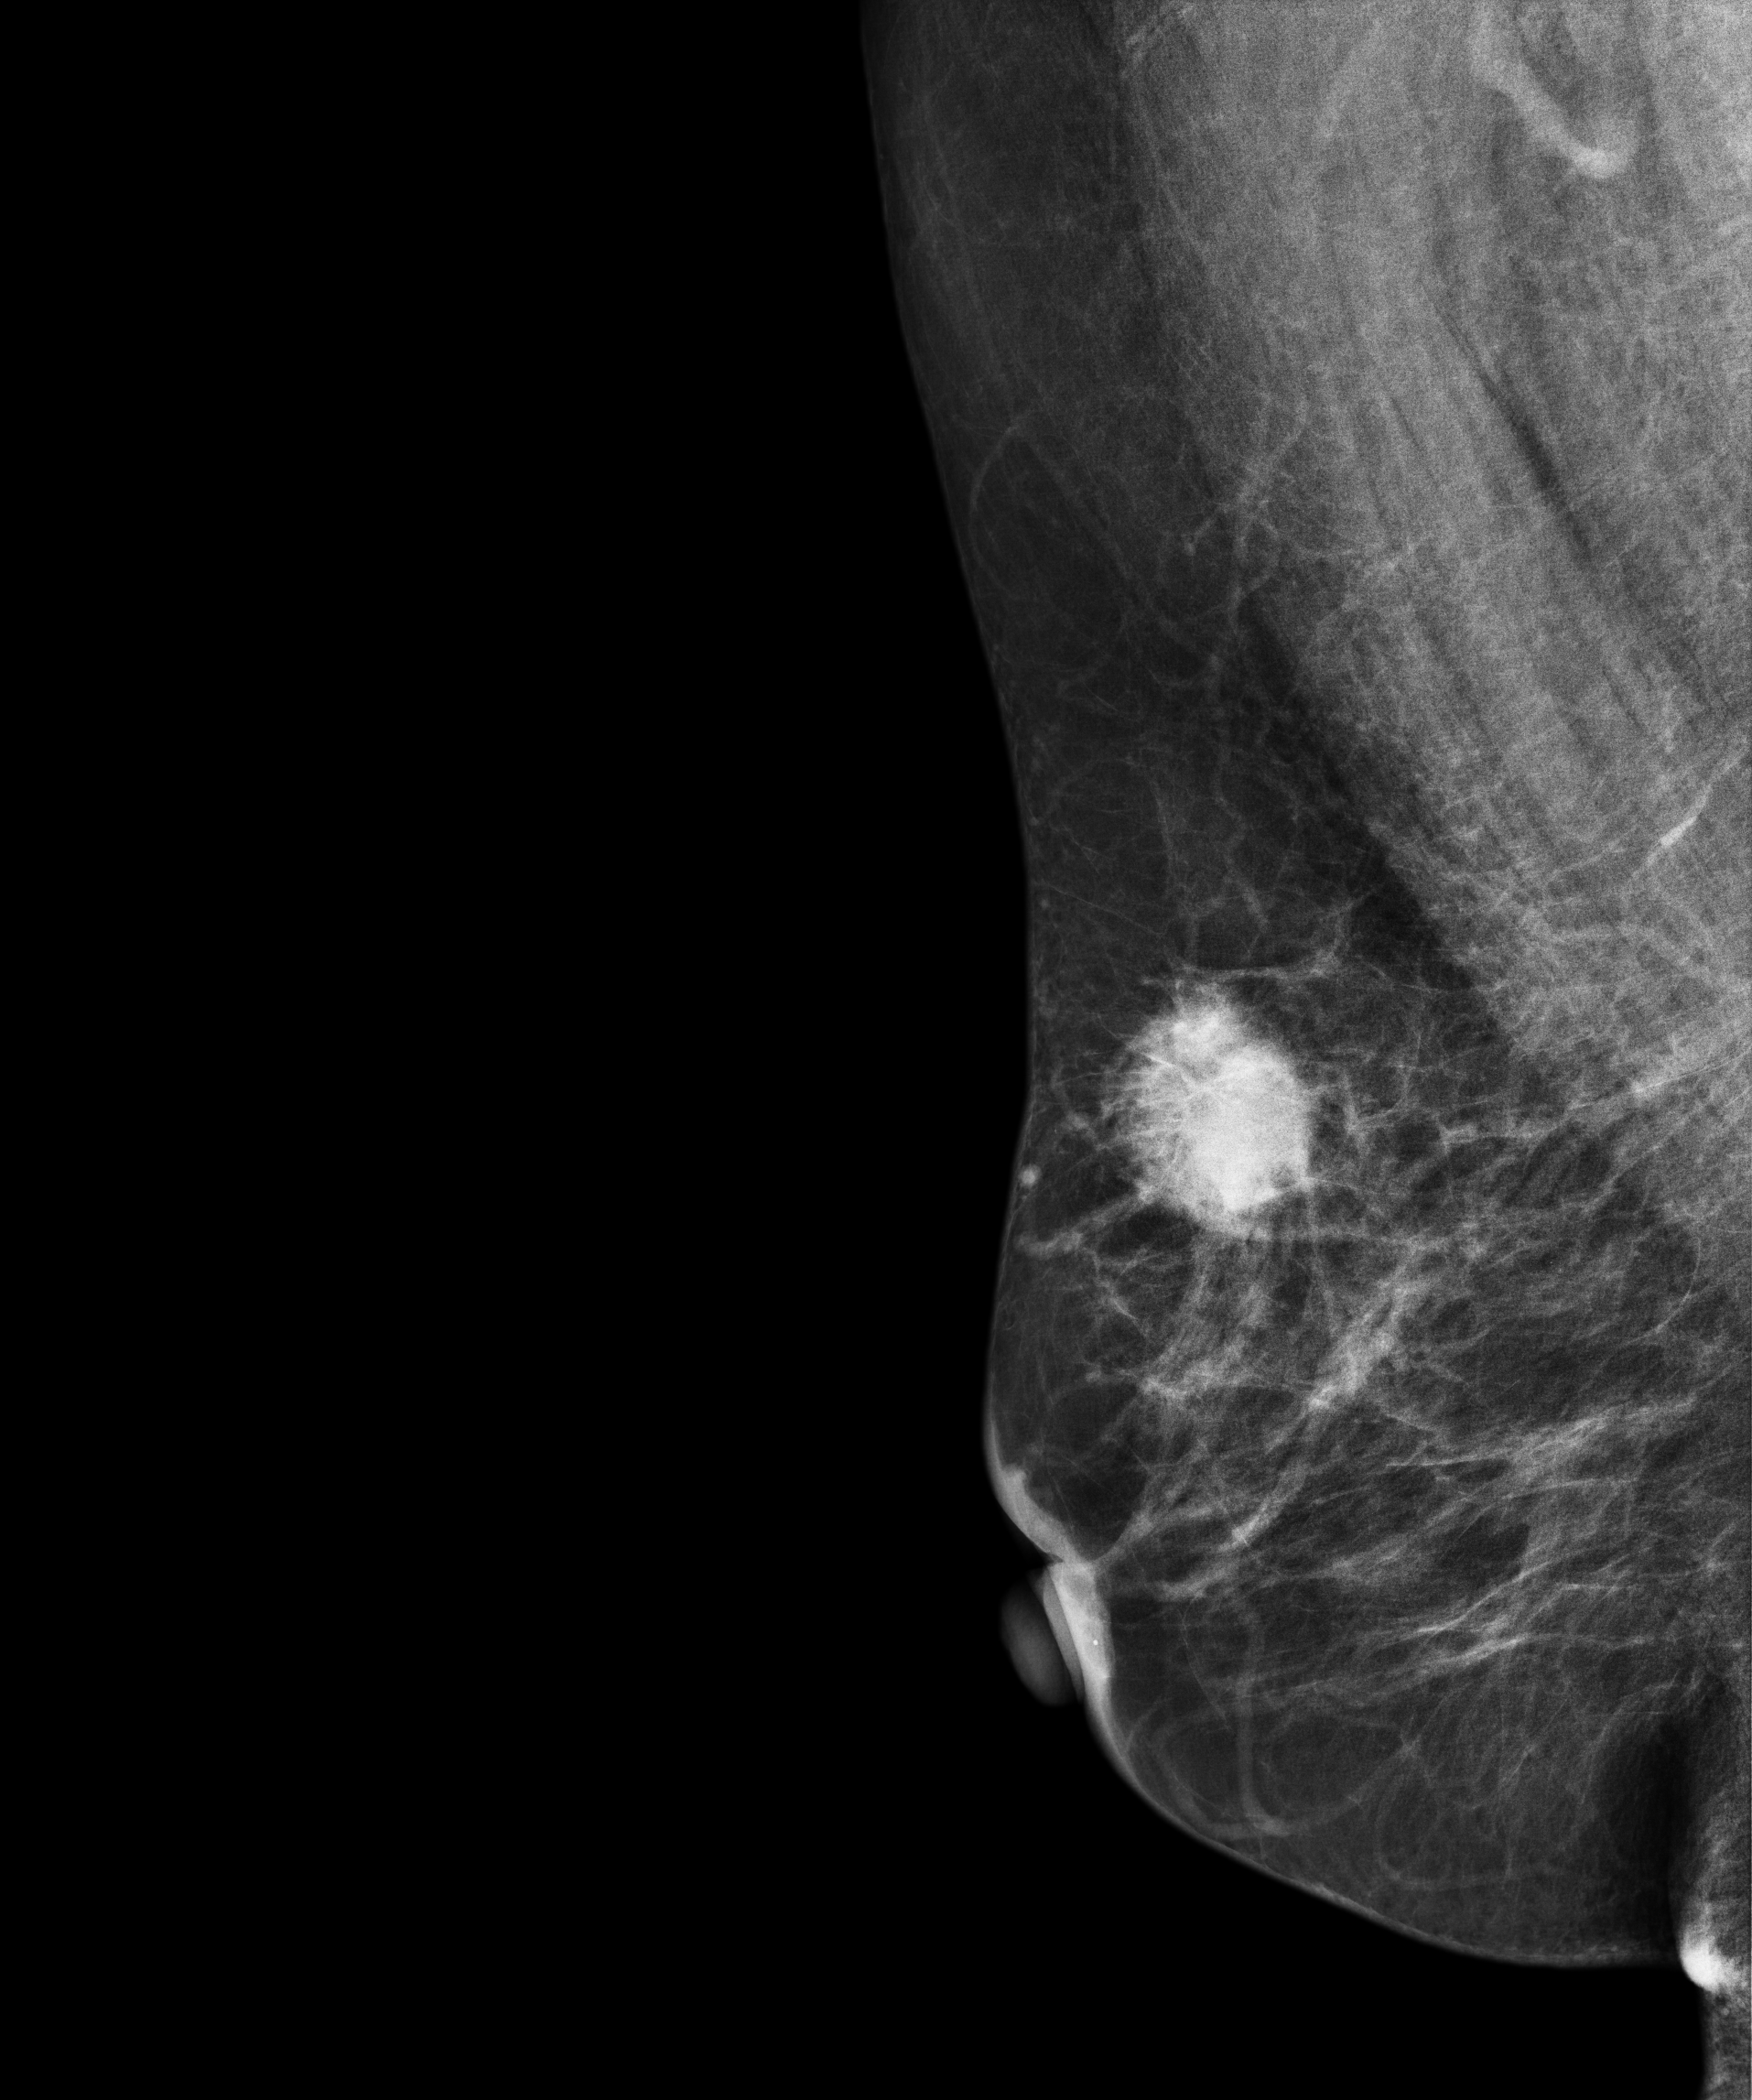
Mammogram, right breast, MLO view. Patient age 58.
This breast has a mass, biopsy-proven malignant.